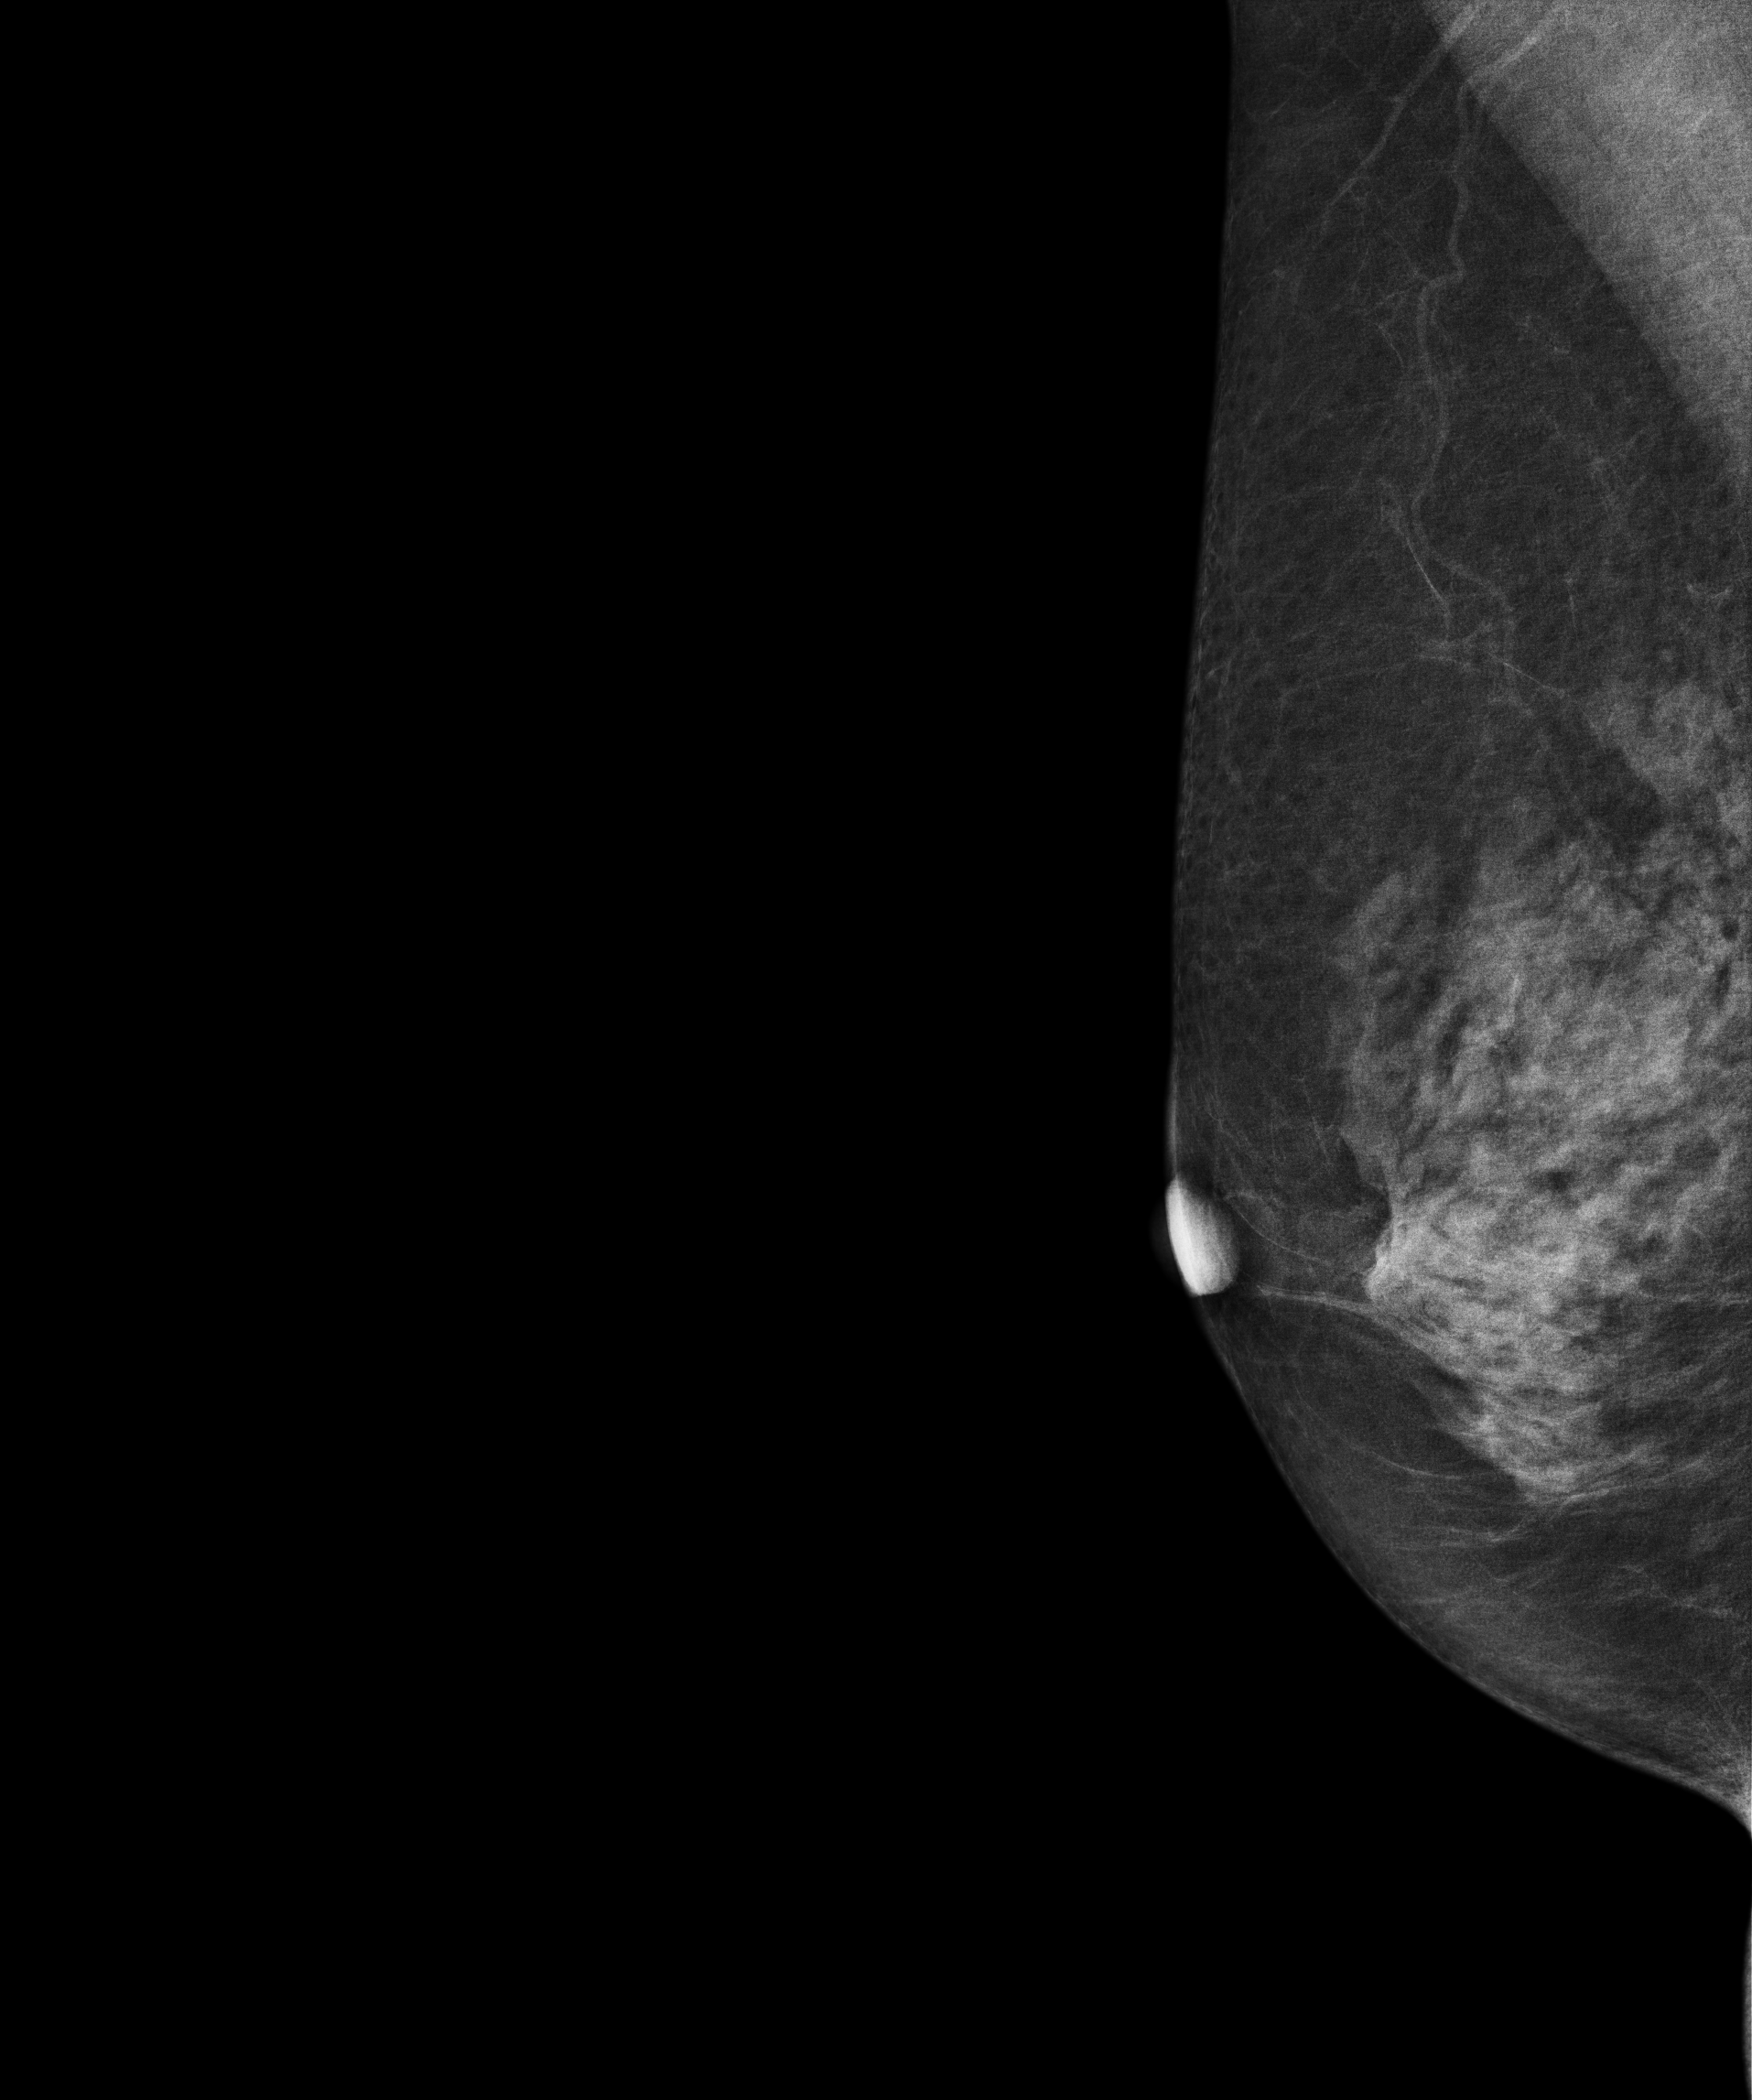
Digital mammography. Right breast, medio-lateral oblique projection. Patient age 65.
Contralateral breast — no documented abnormality on this side.